Left-breast mammogram, MLO. 44-year-old patient.
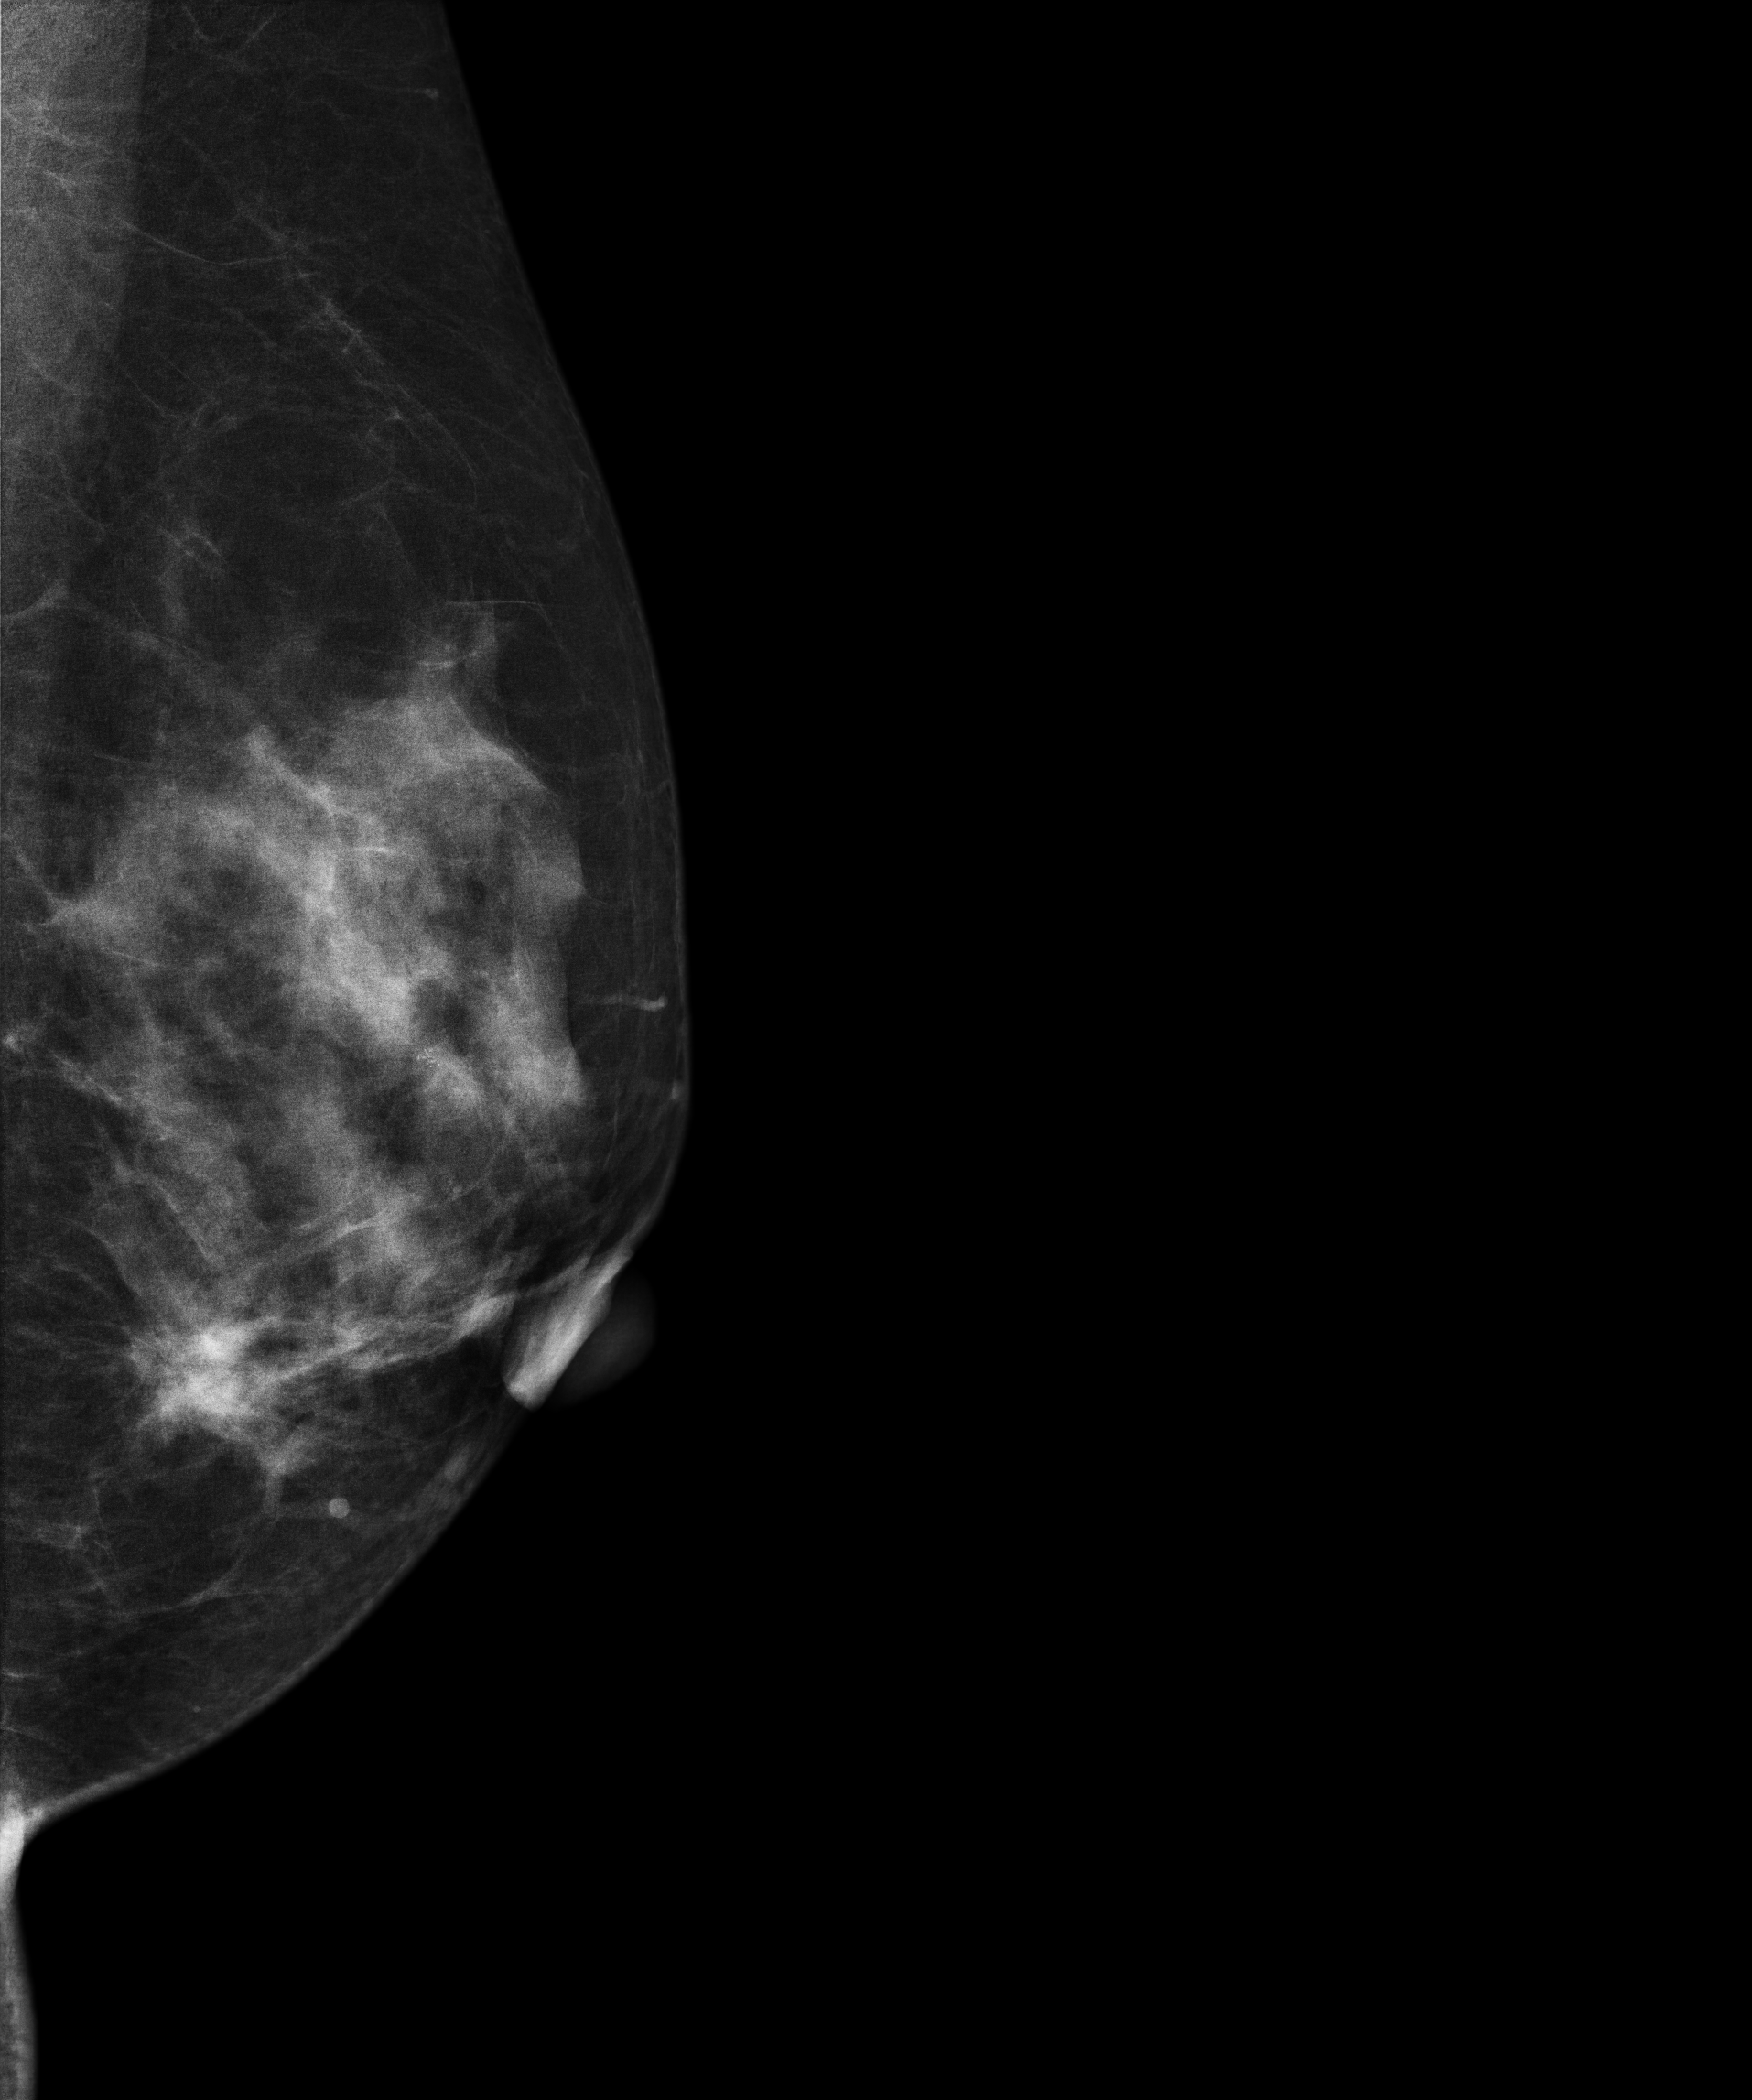
This breast has a mass, biopsy-confirmed malignant.